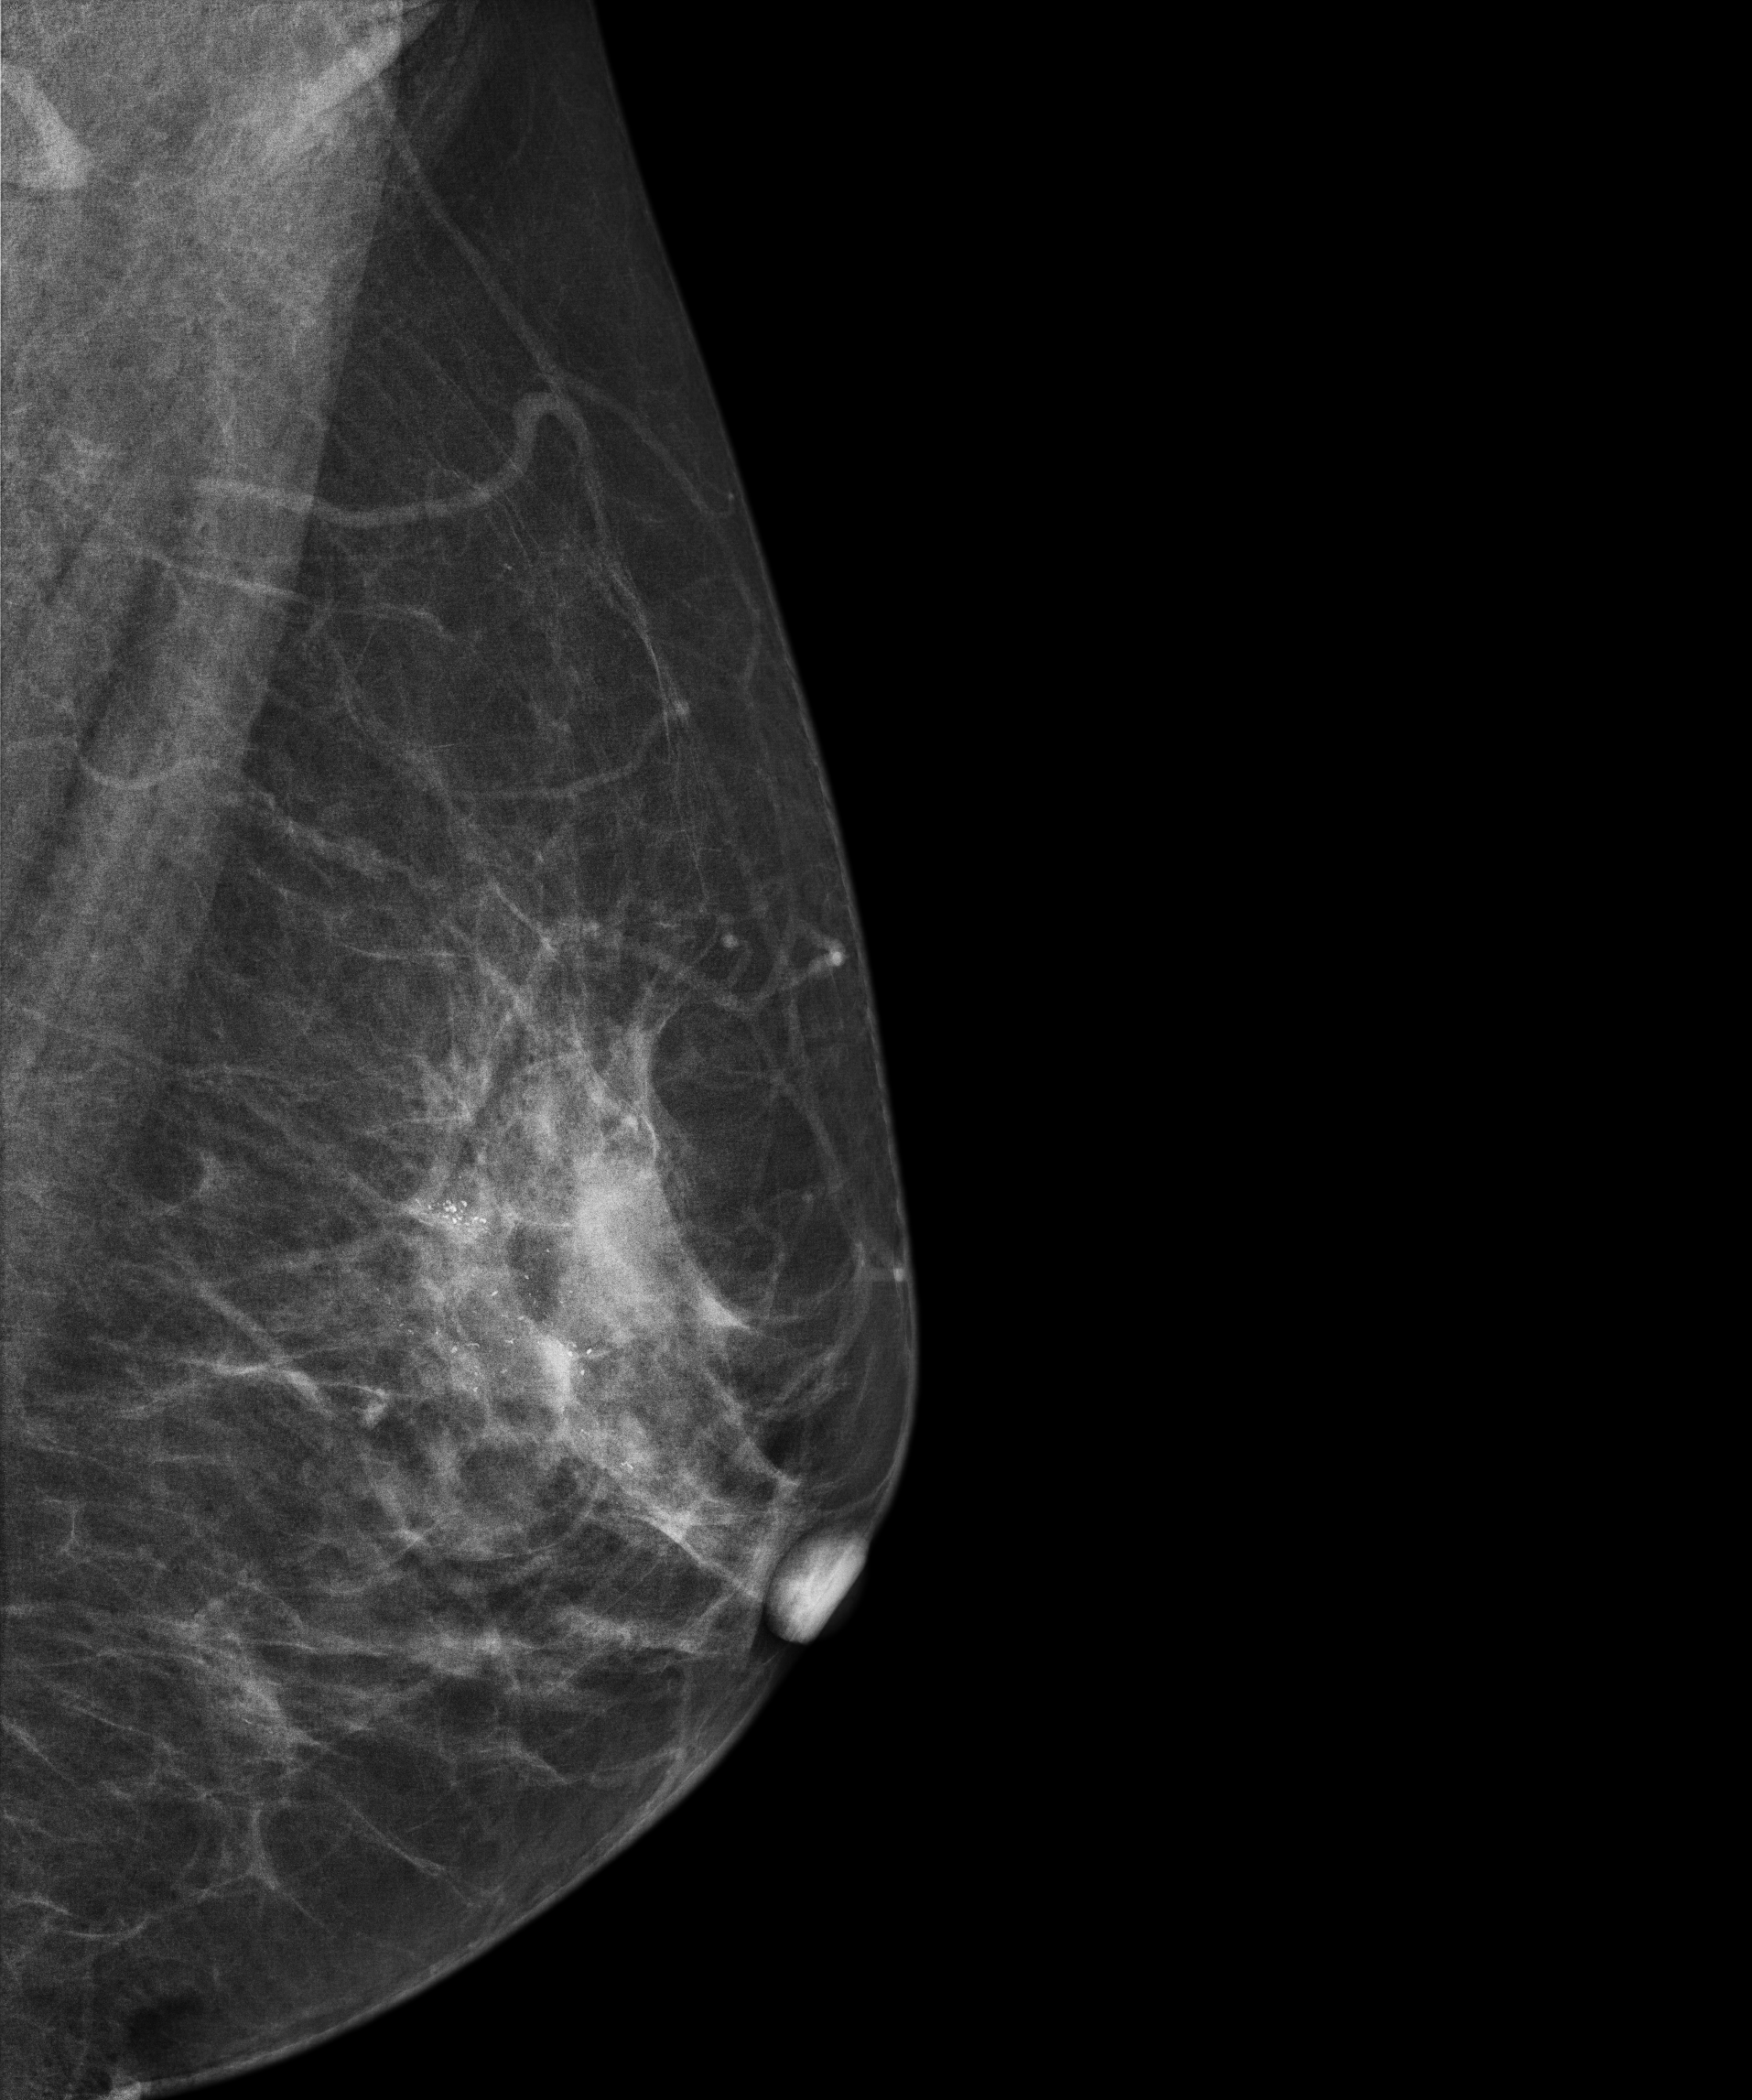
Digital mammography. Left breast, medio-lateral oblique projection. 56-year-old patient.
This breast has calcifications, histologically confirmed malignant. Molecular subtype: triple-negative.